Right-breast mammogram, MLO. Patient age 46.
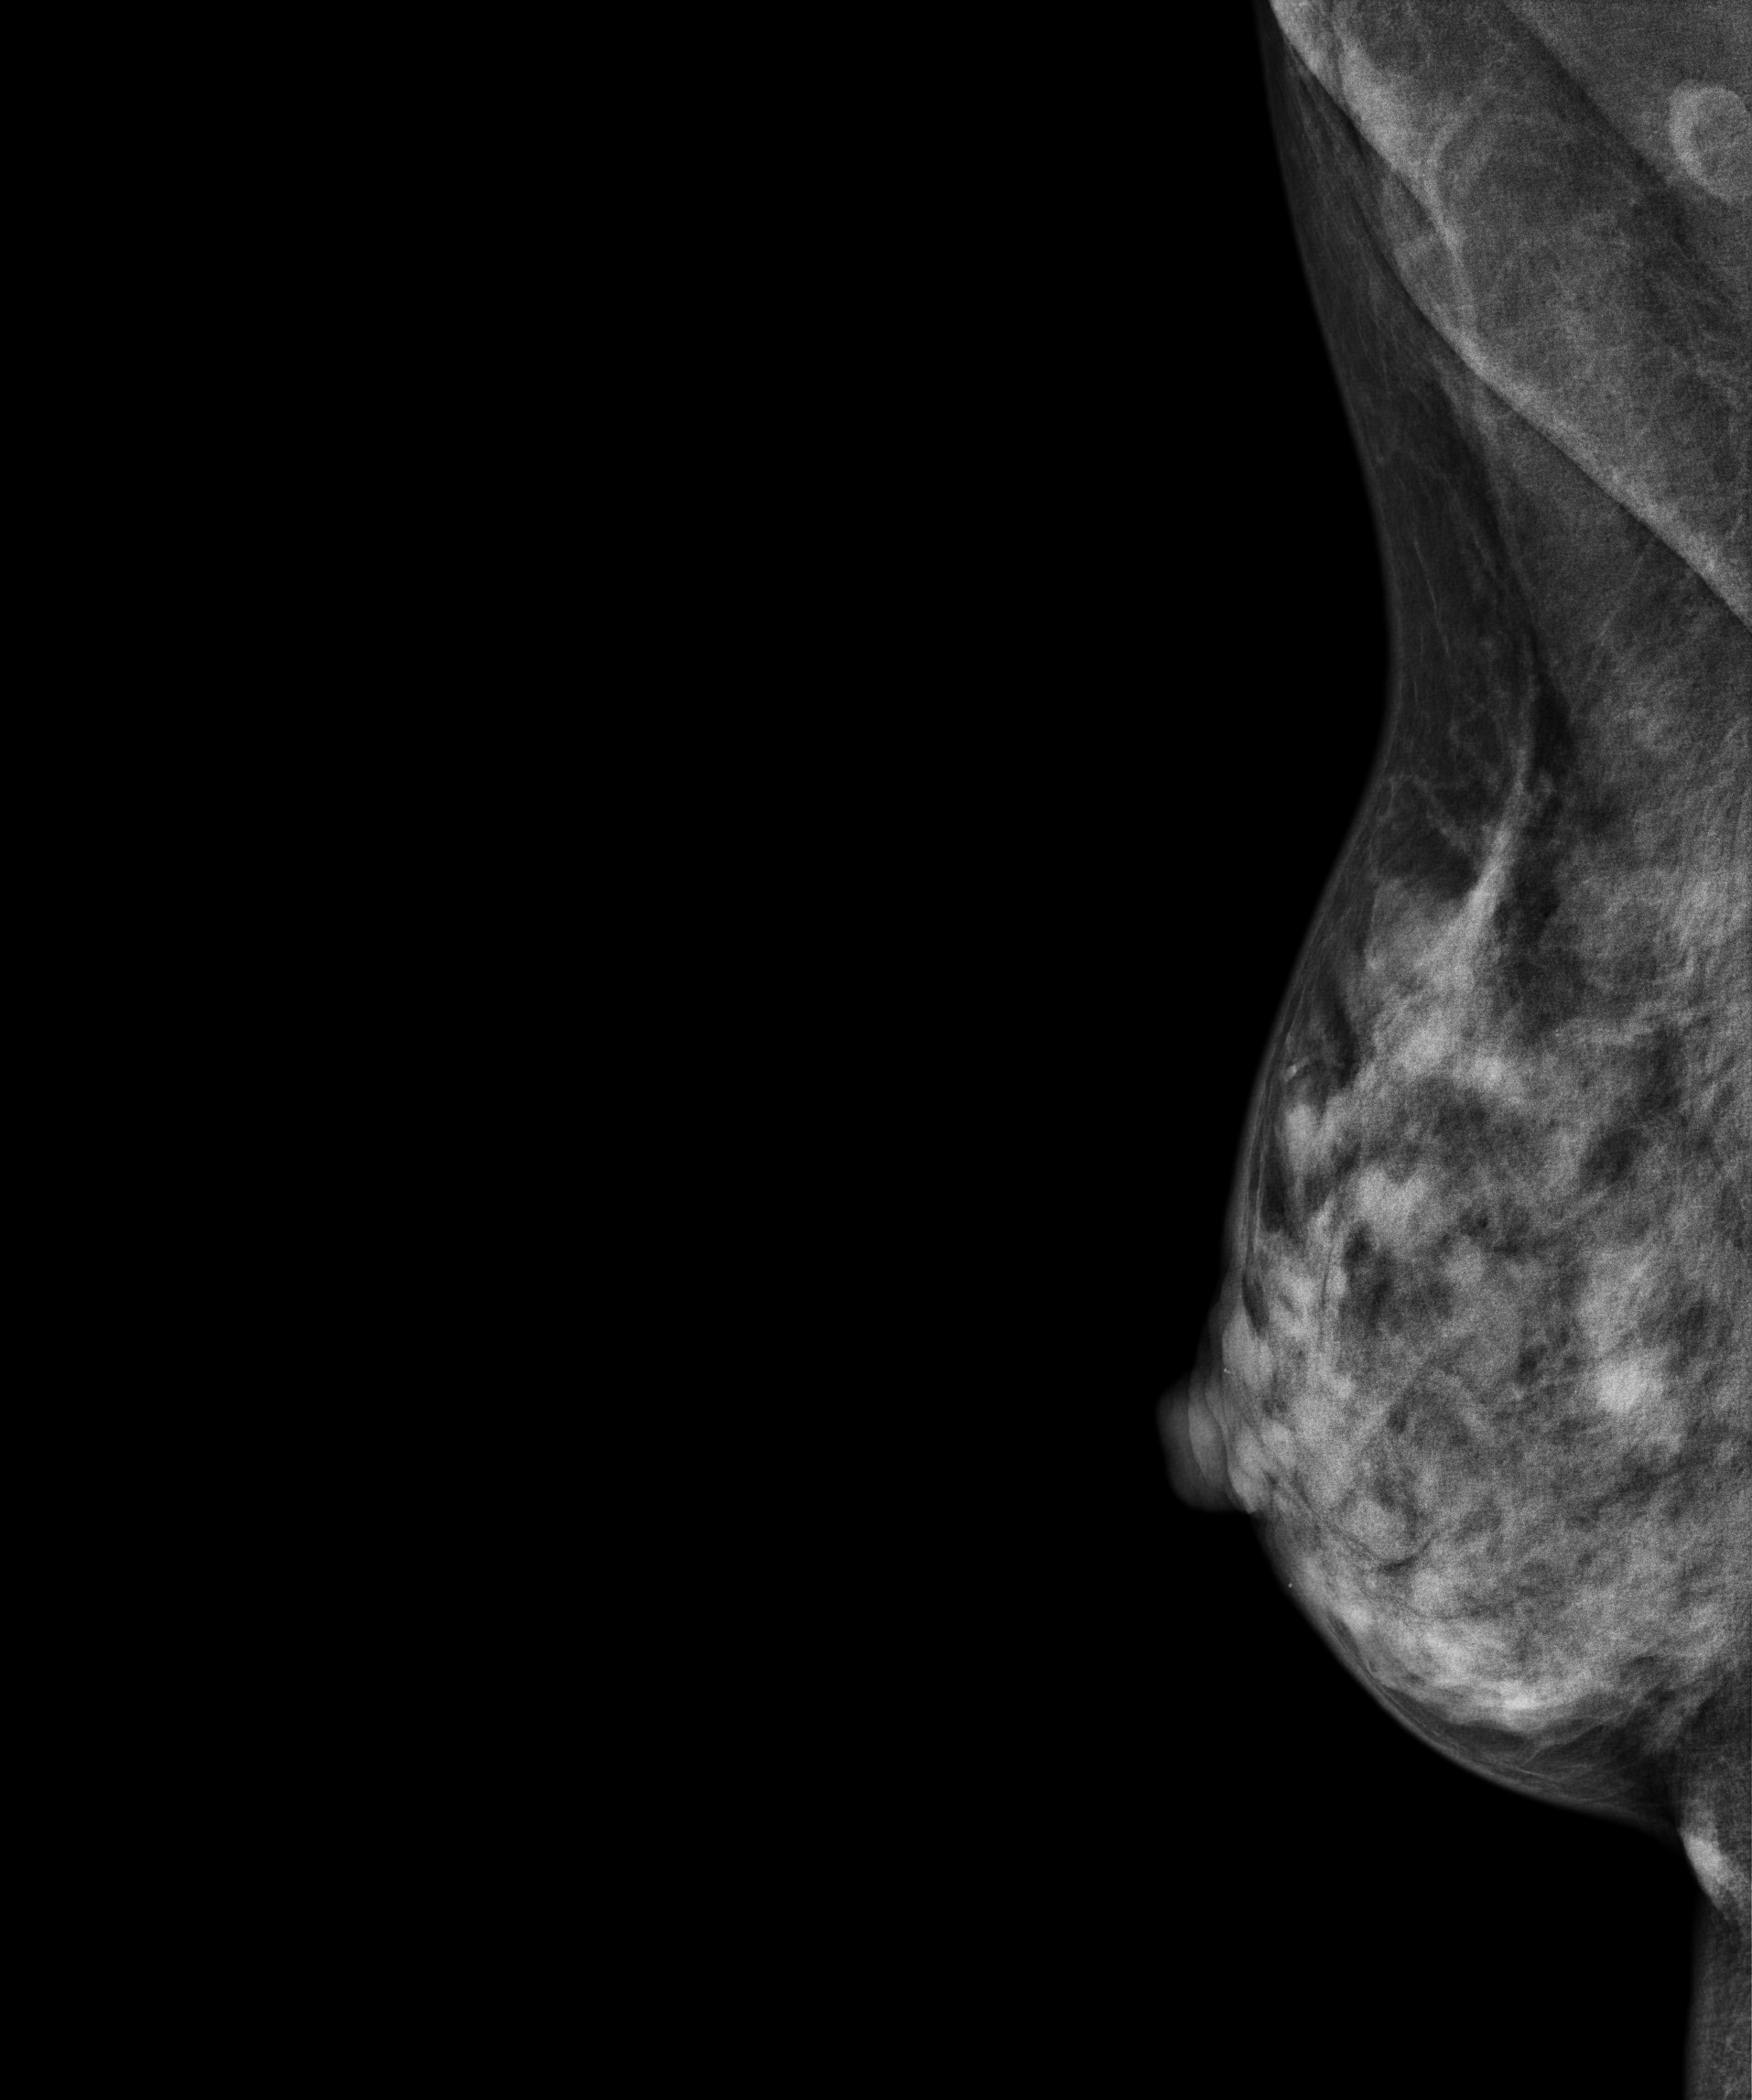
Contralateral breast — no documented abnormality on this side.